Right-breast mammogram, cranio-caudal. 40 y/o patient.
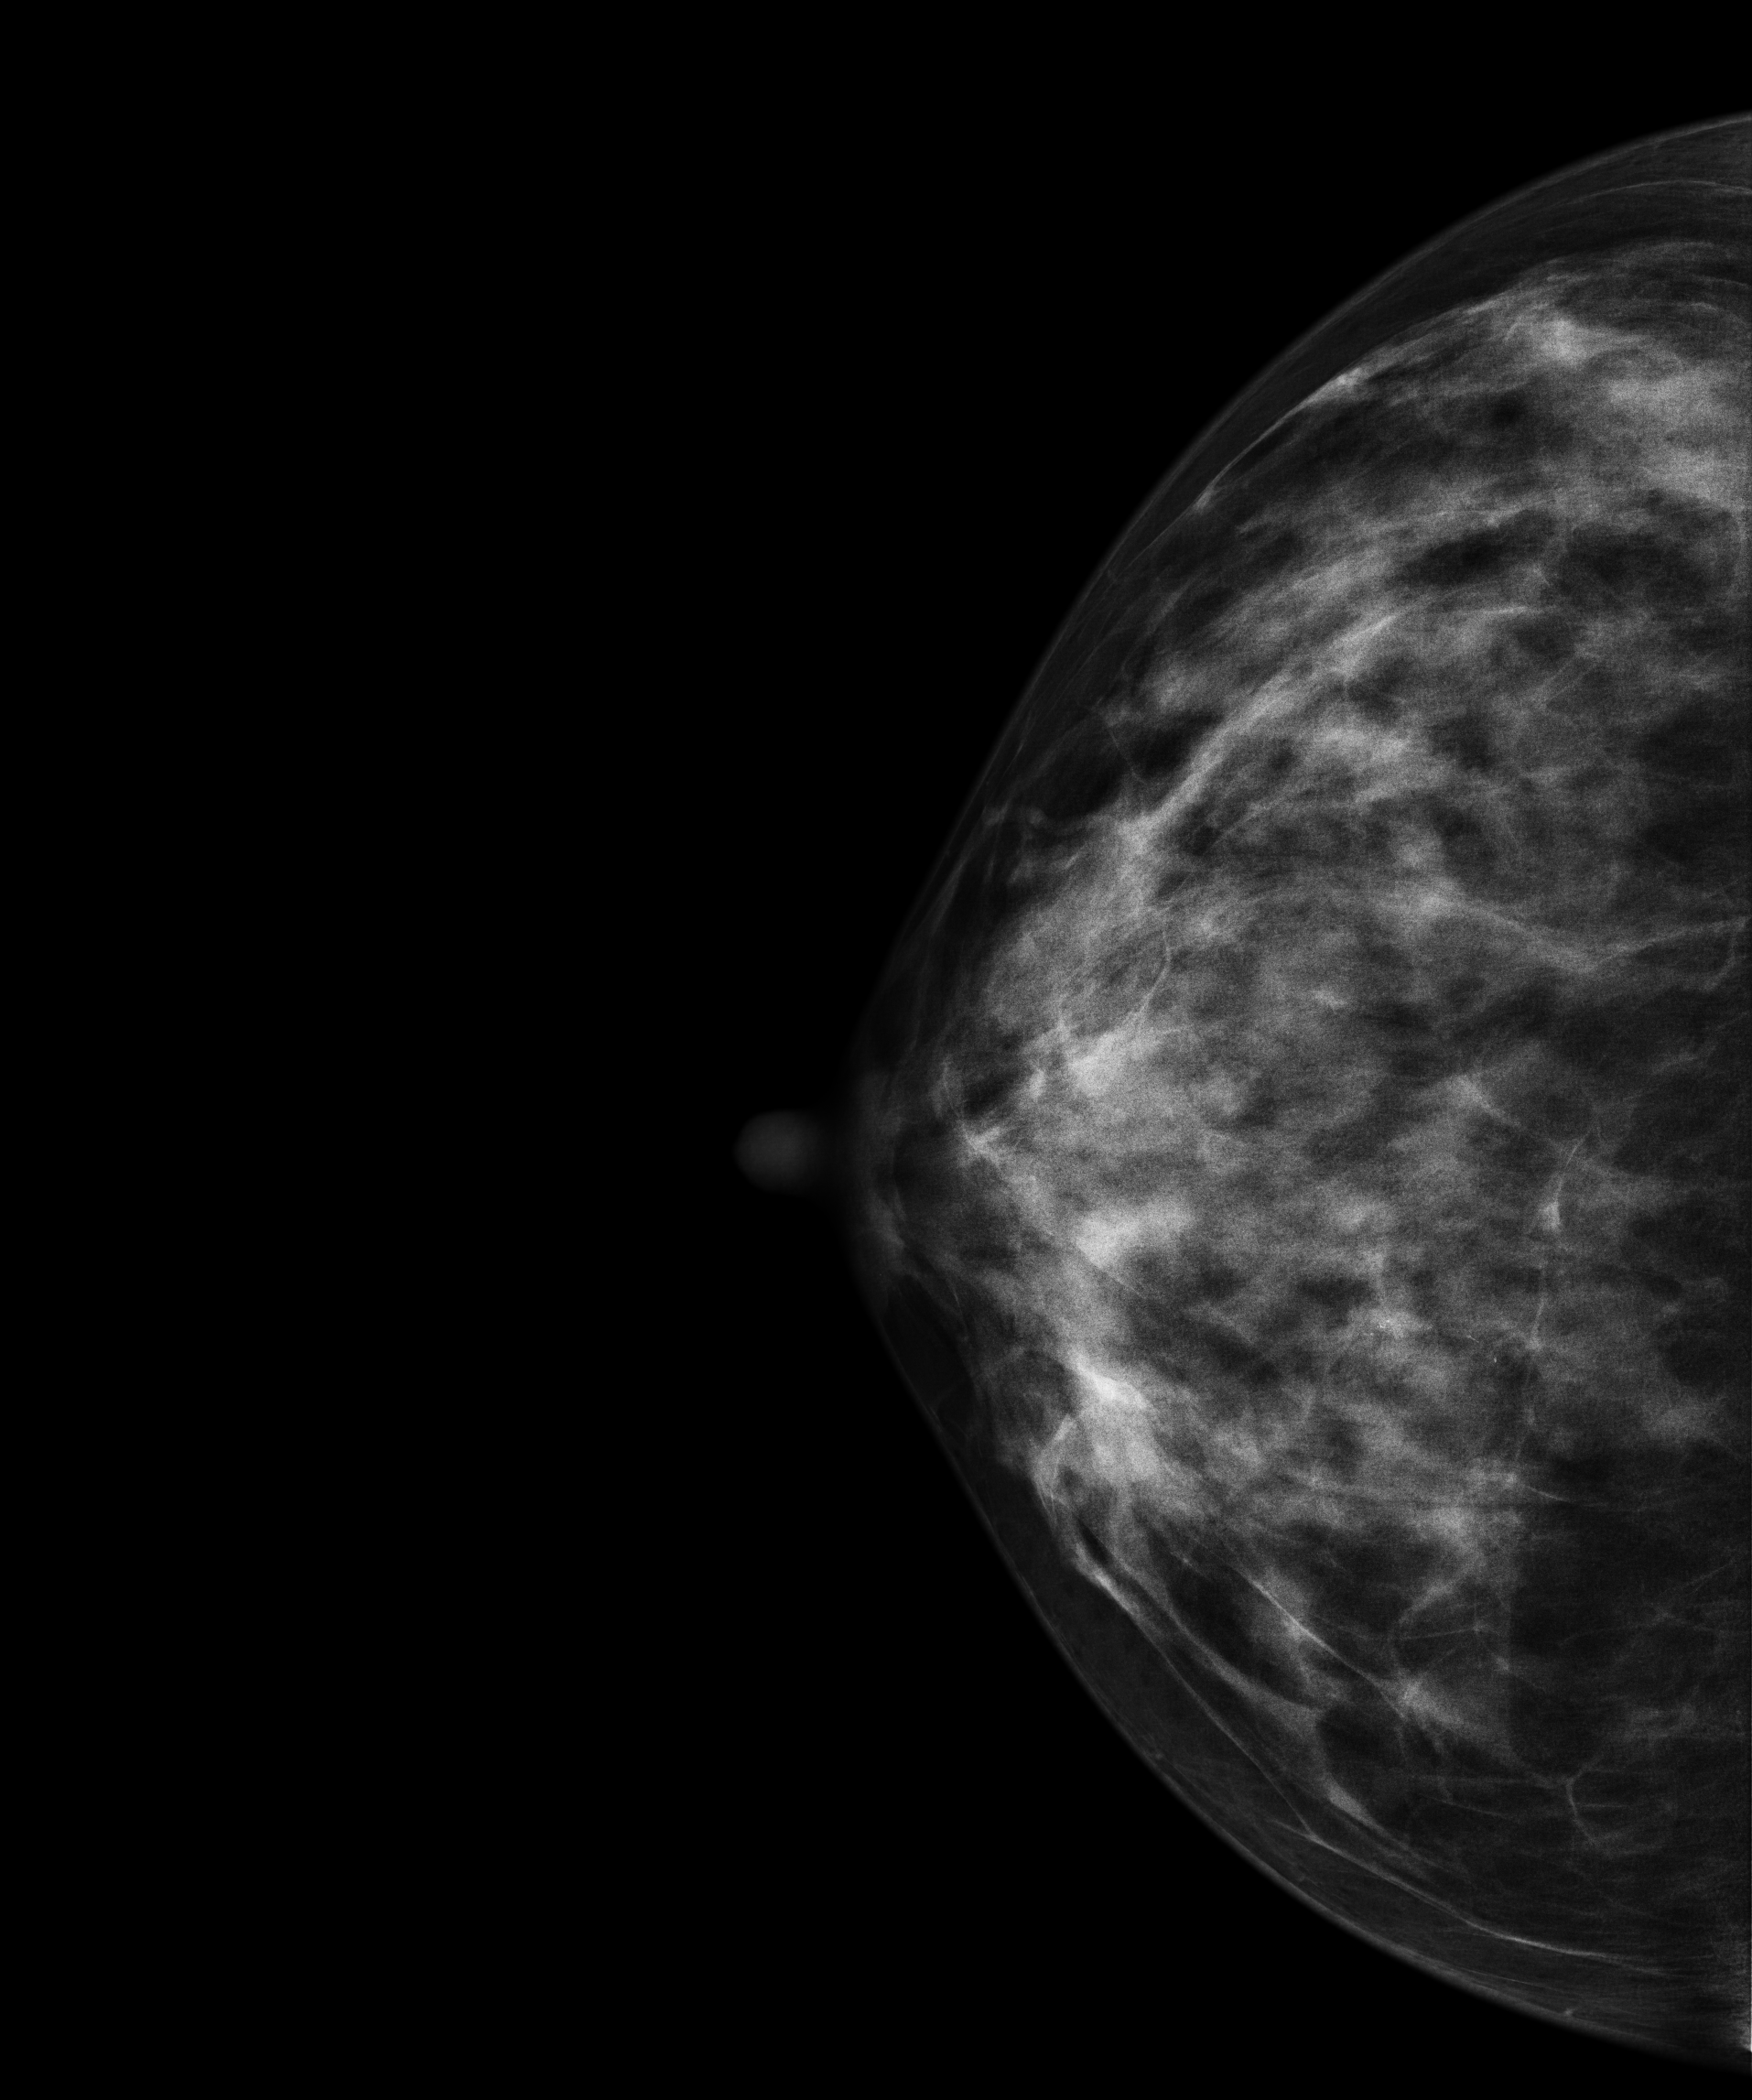
Contralateral breast — no documented abnormality on this side.